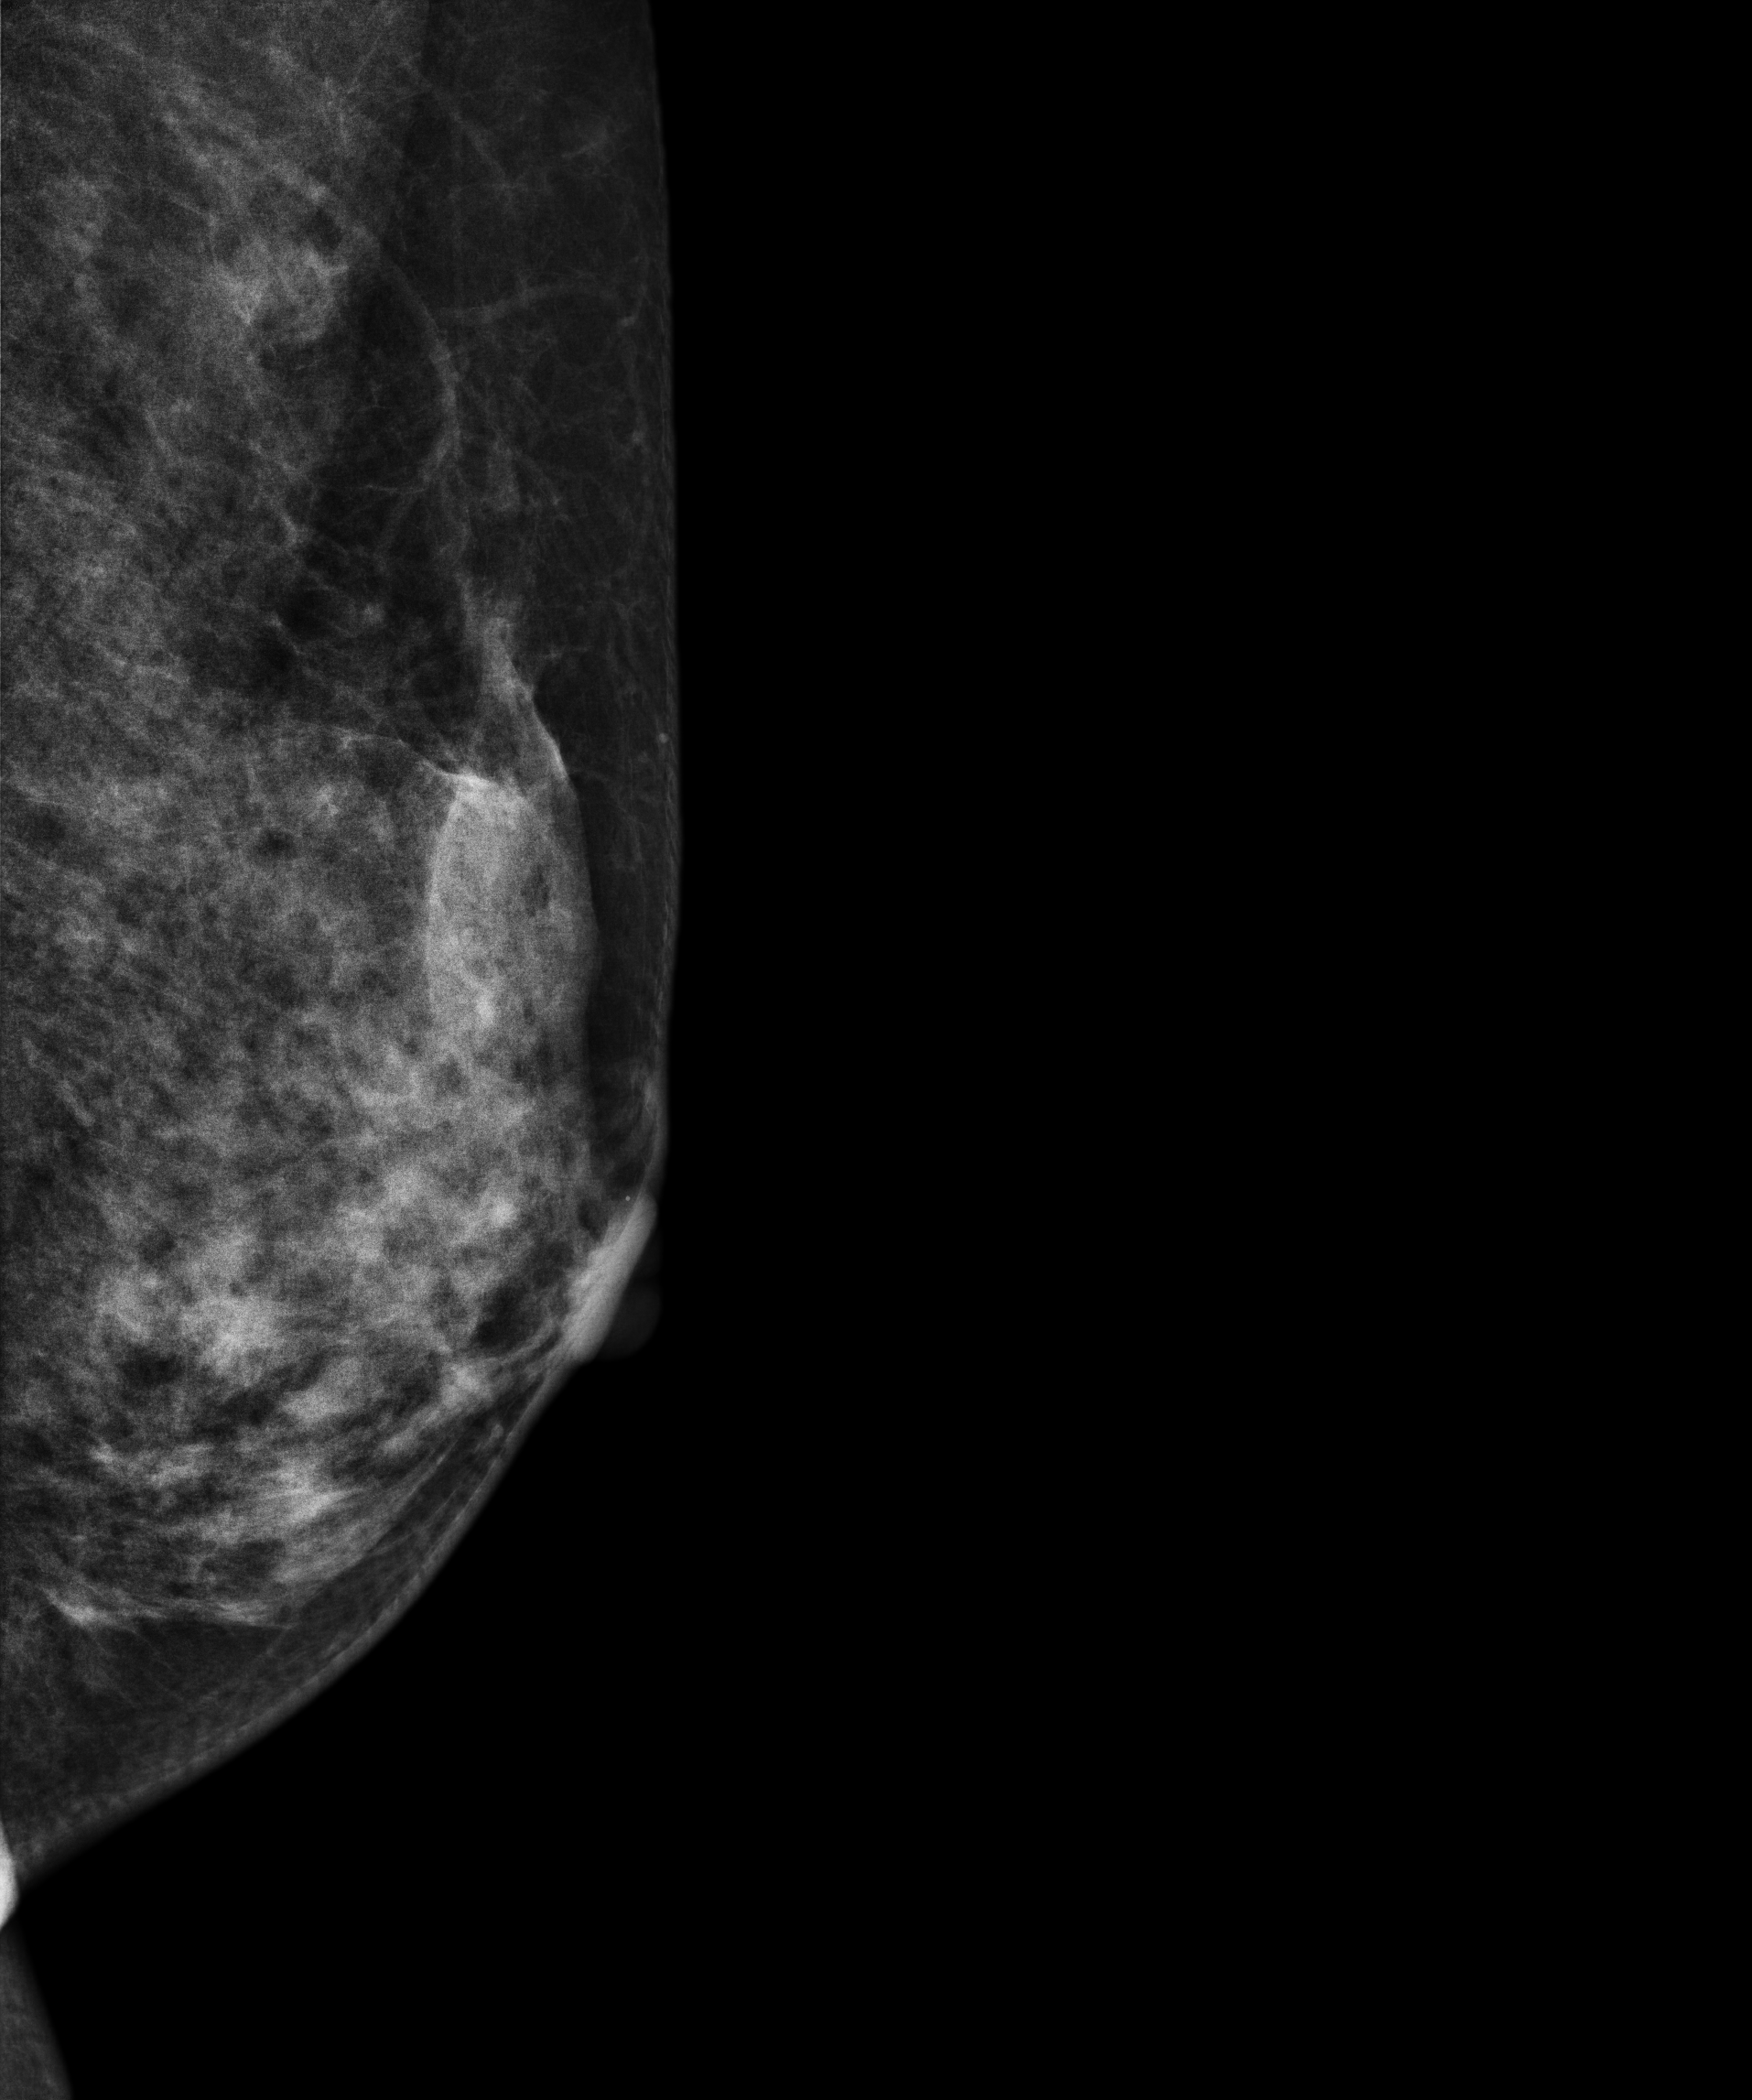
MLO mammogram of the left breast. 49-year-old patient.
Contralateral breast — no documented abnormality on this side.